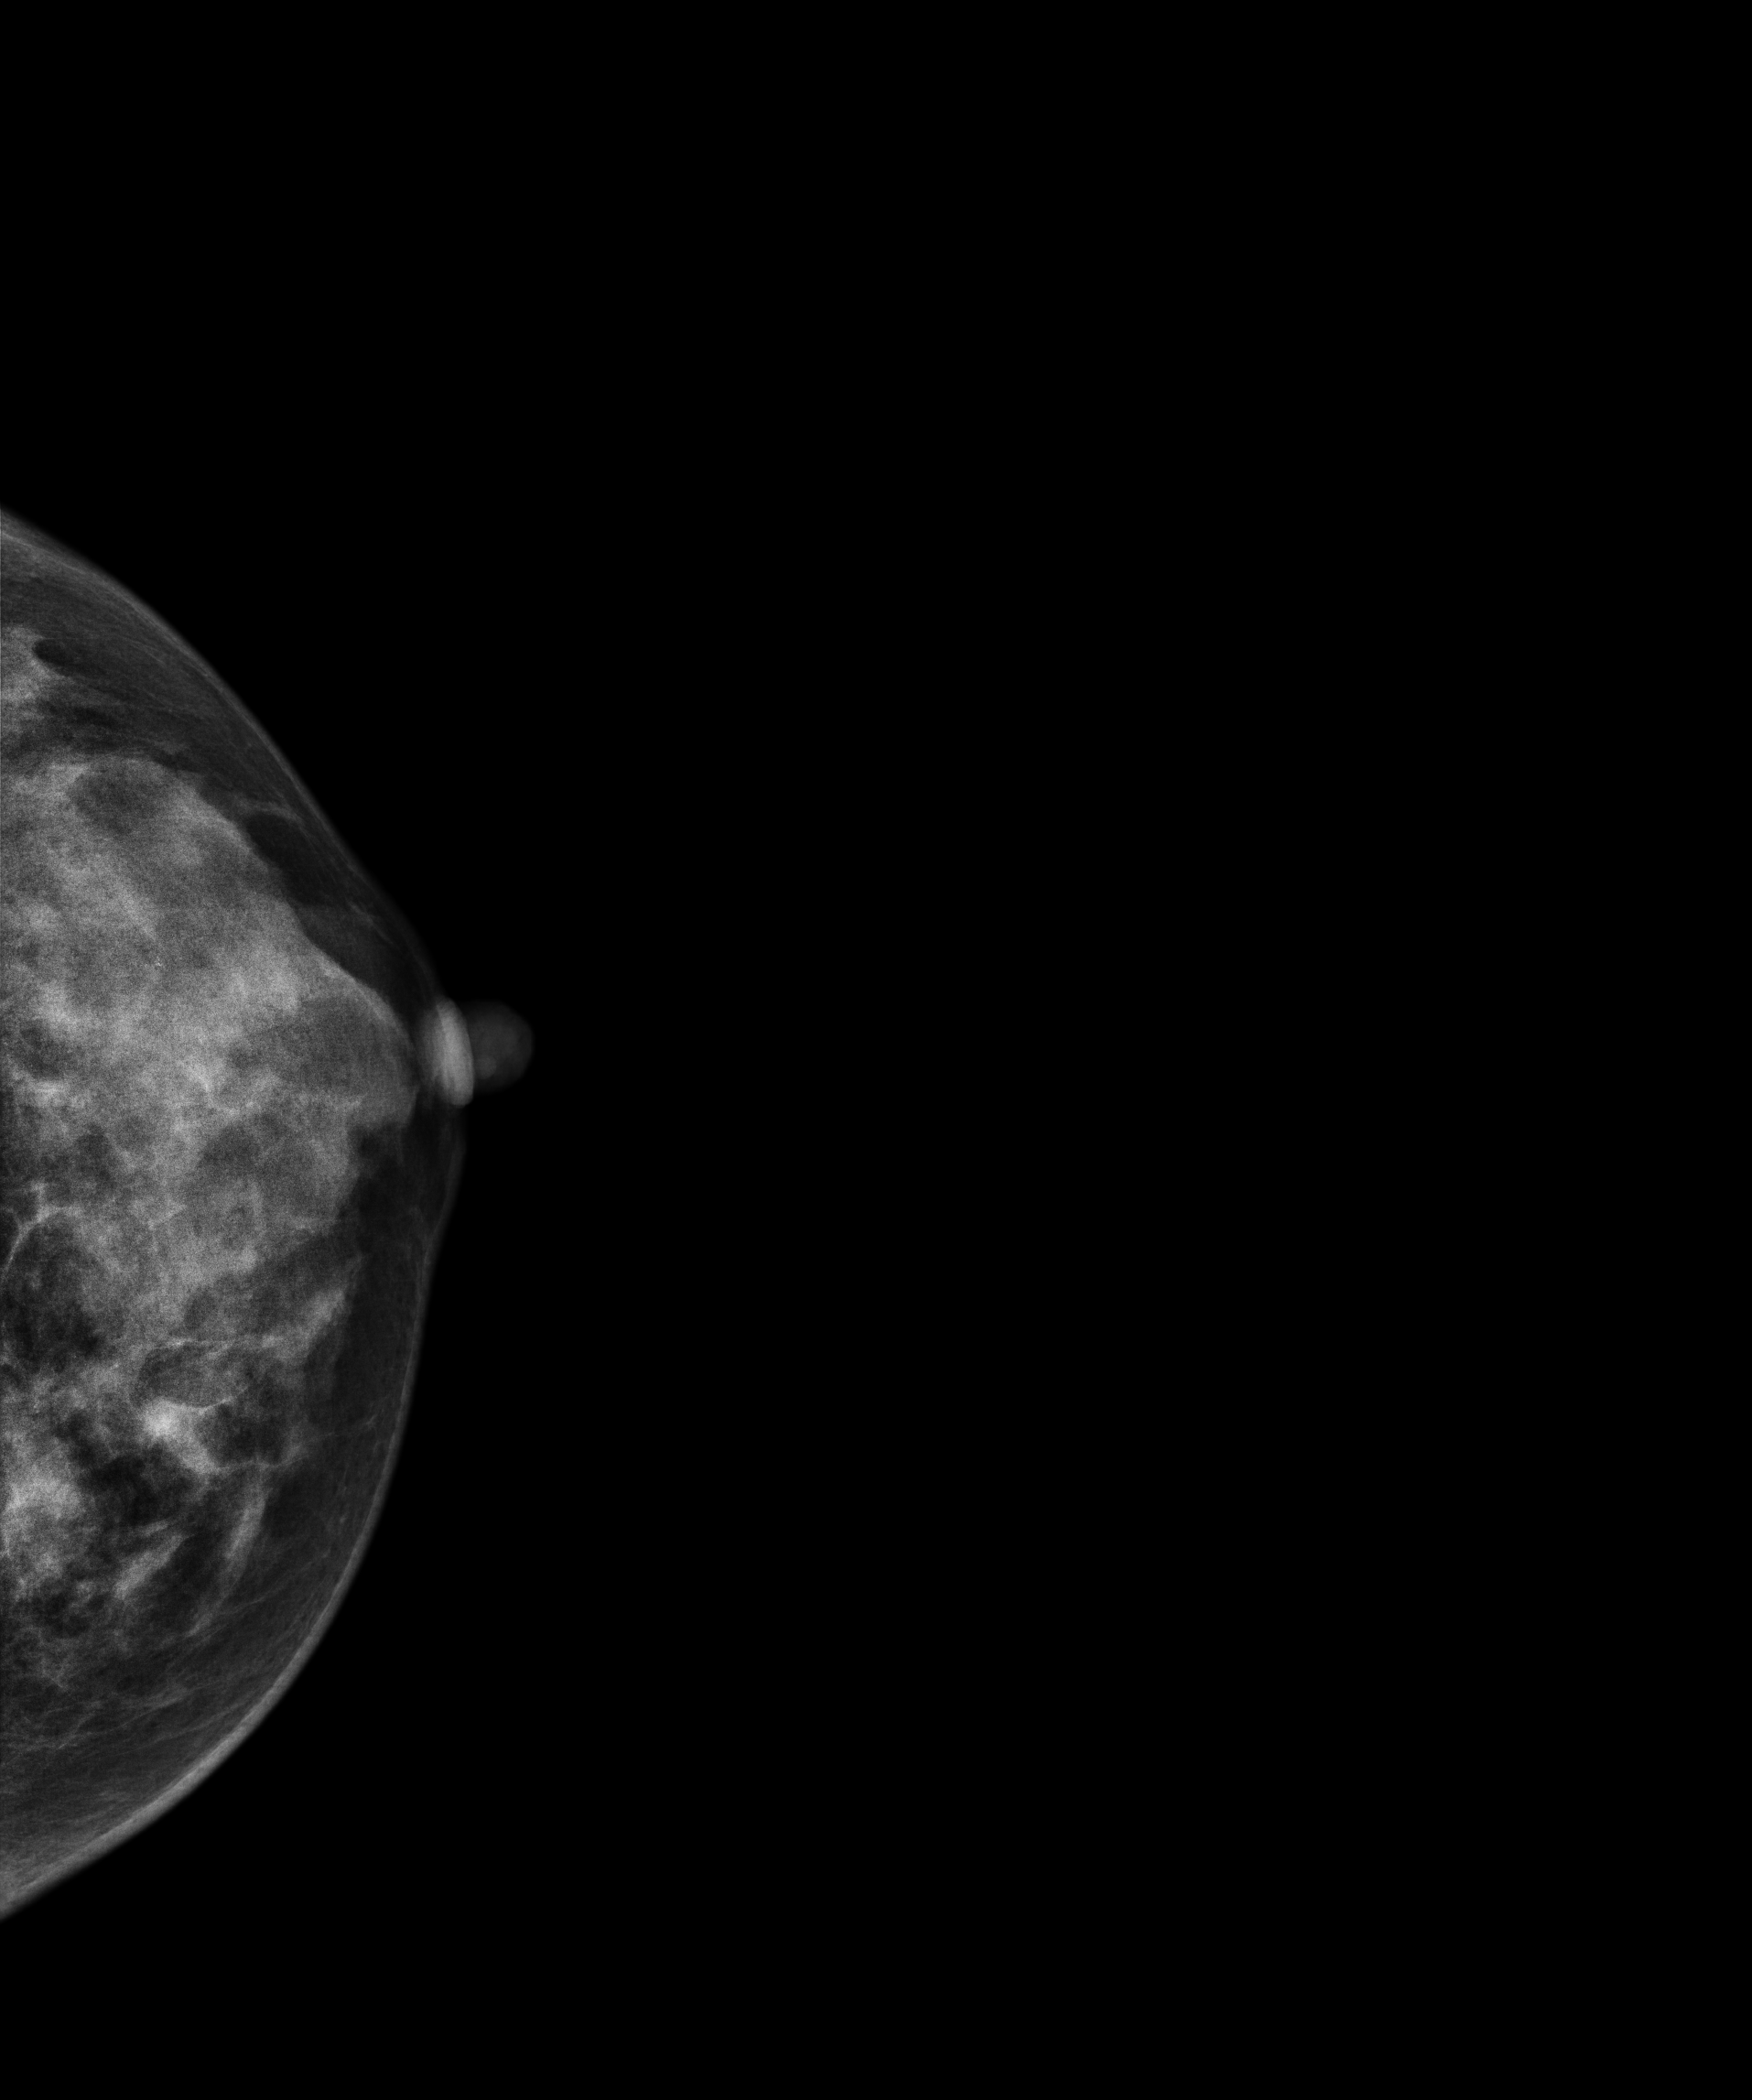
Mammogram, left breast, cranio-caudal view. 37-year-old patient.
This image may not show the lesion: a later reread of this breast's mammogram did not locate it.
This breast has a mass, histologically confirmed malignant. Molecular subtype: triple-negative.